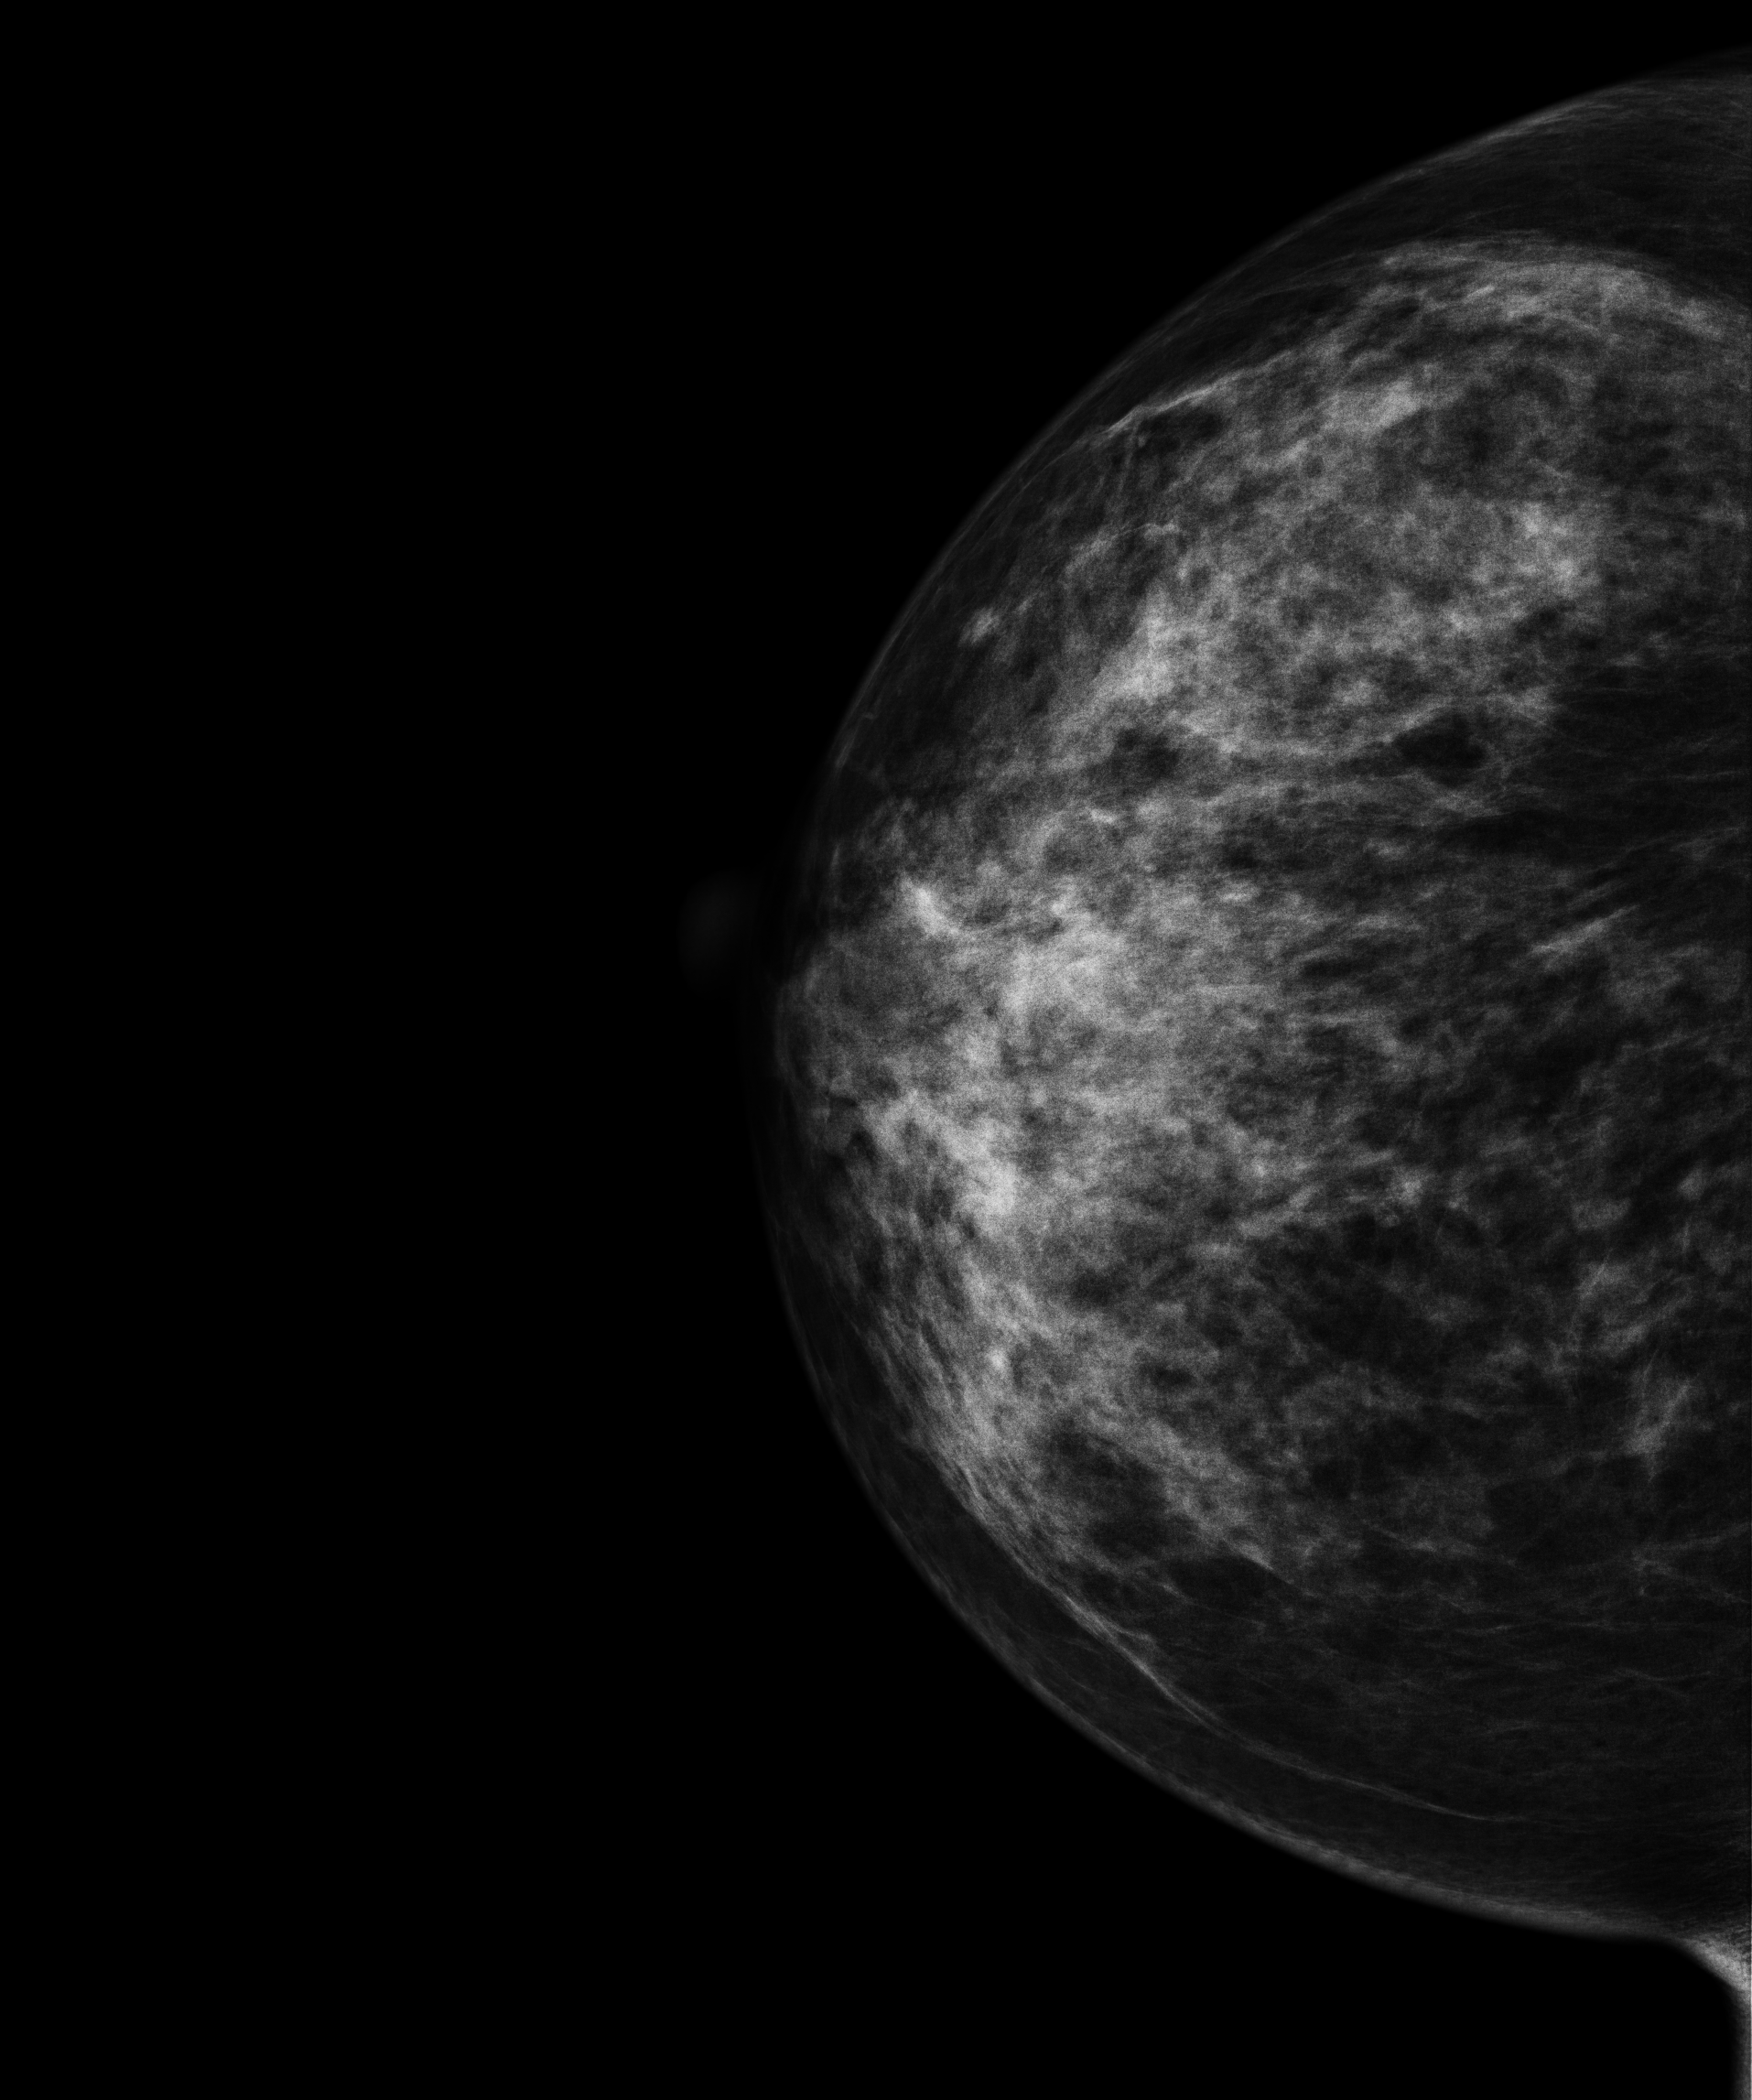
Digital mammography. Right breast, CC projection. 42-year-old patient.
Contralateral breast — no documented abnormality on this side.